Mammogram — left MLO. Patient age 36.
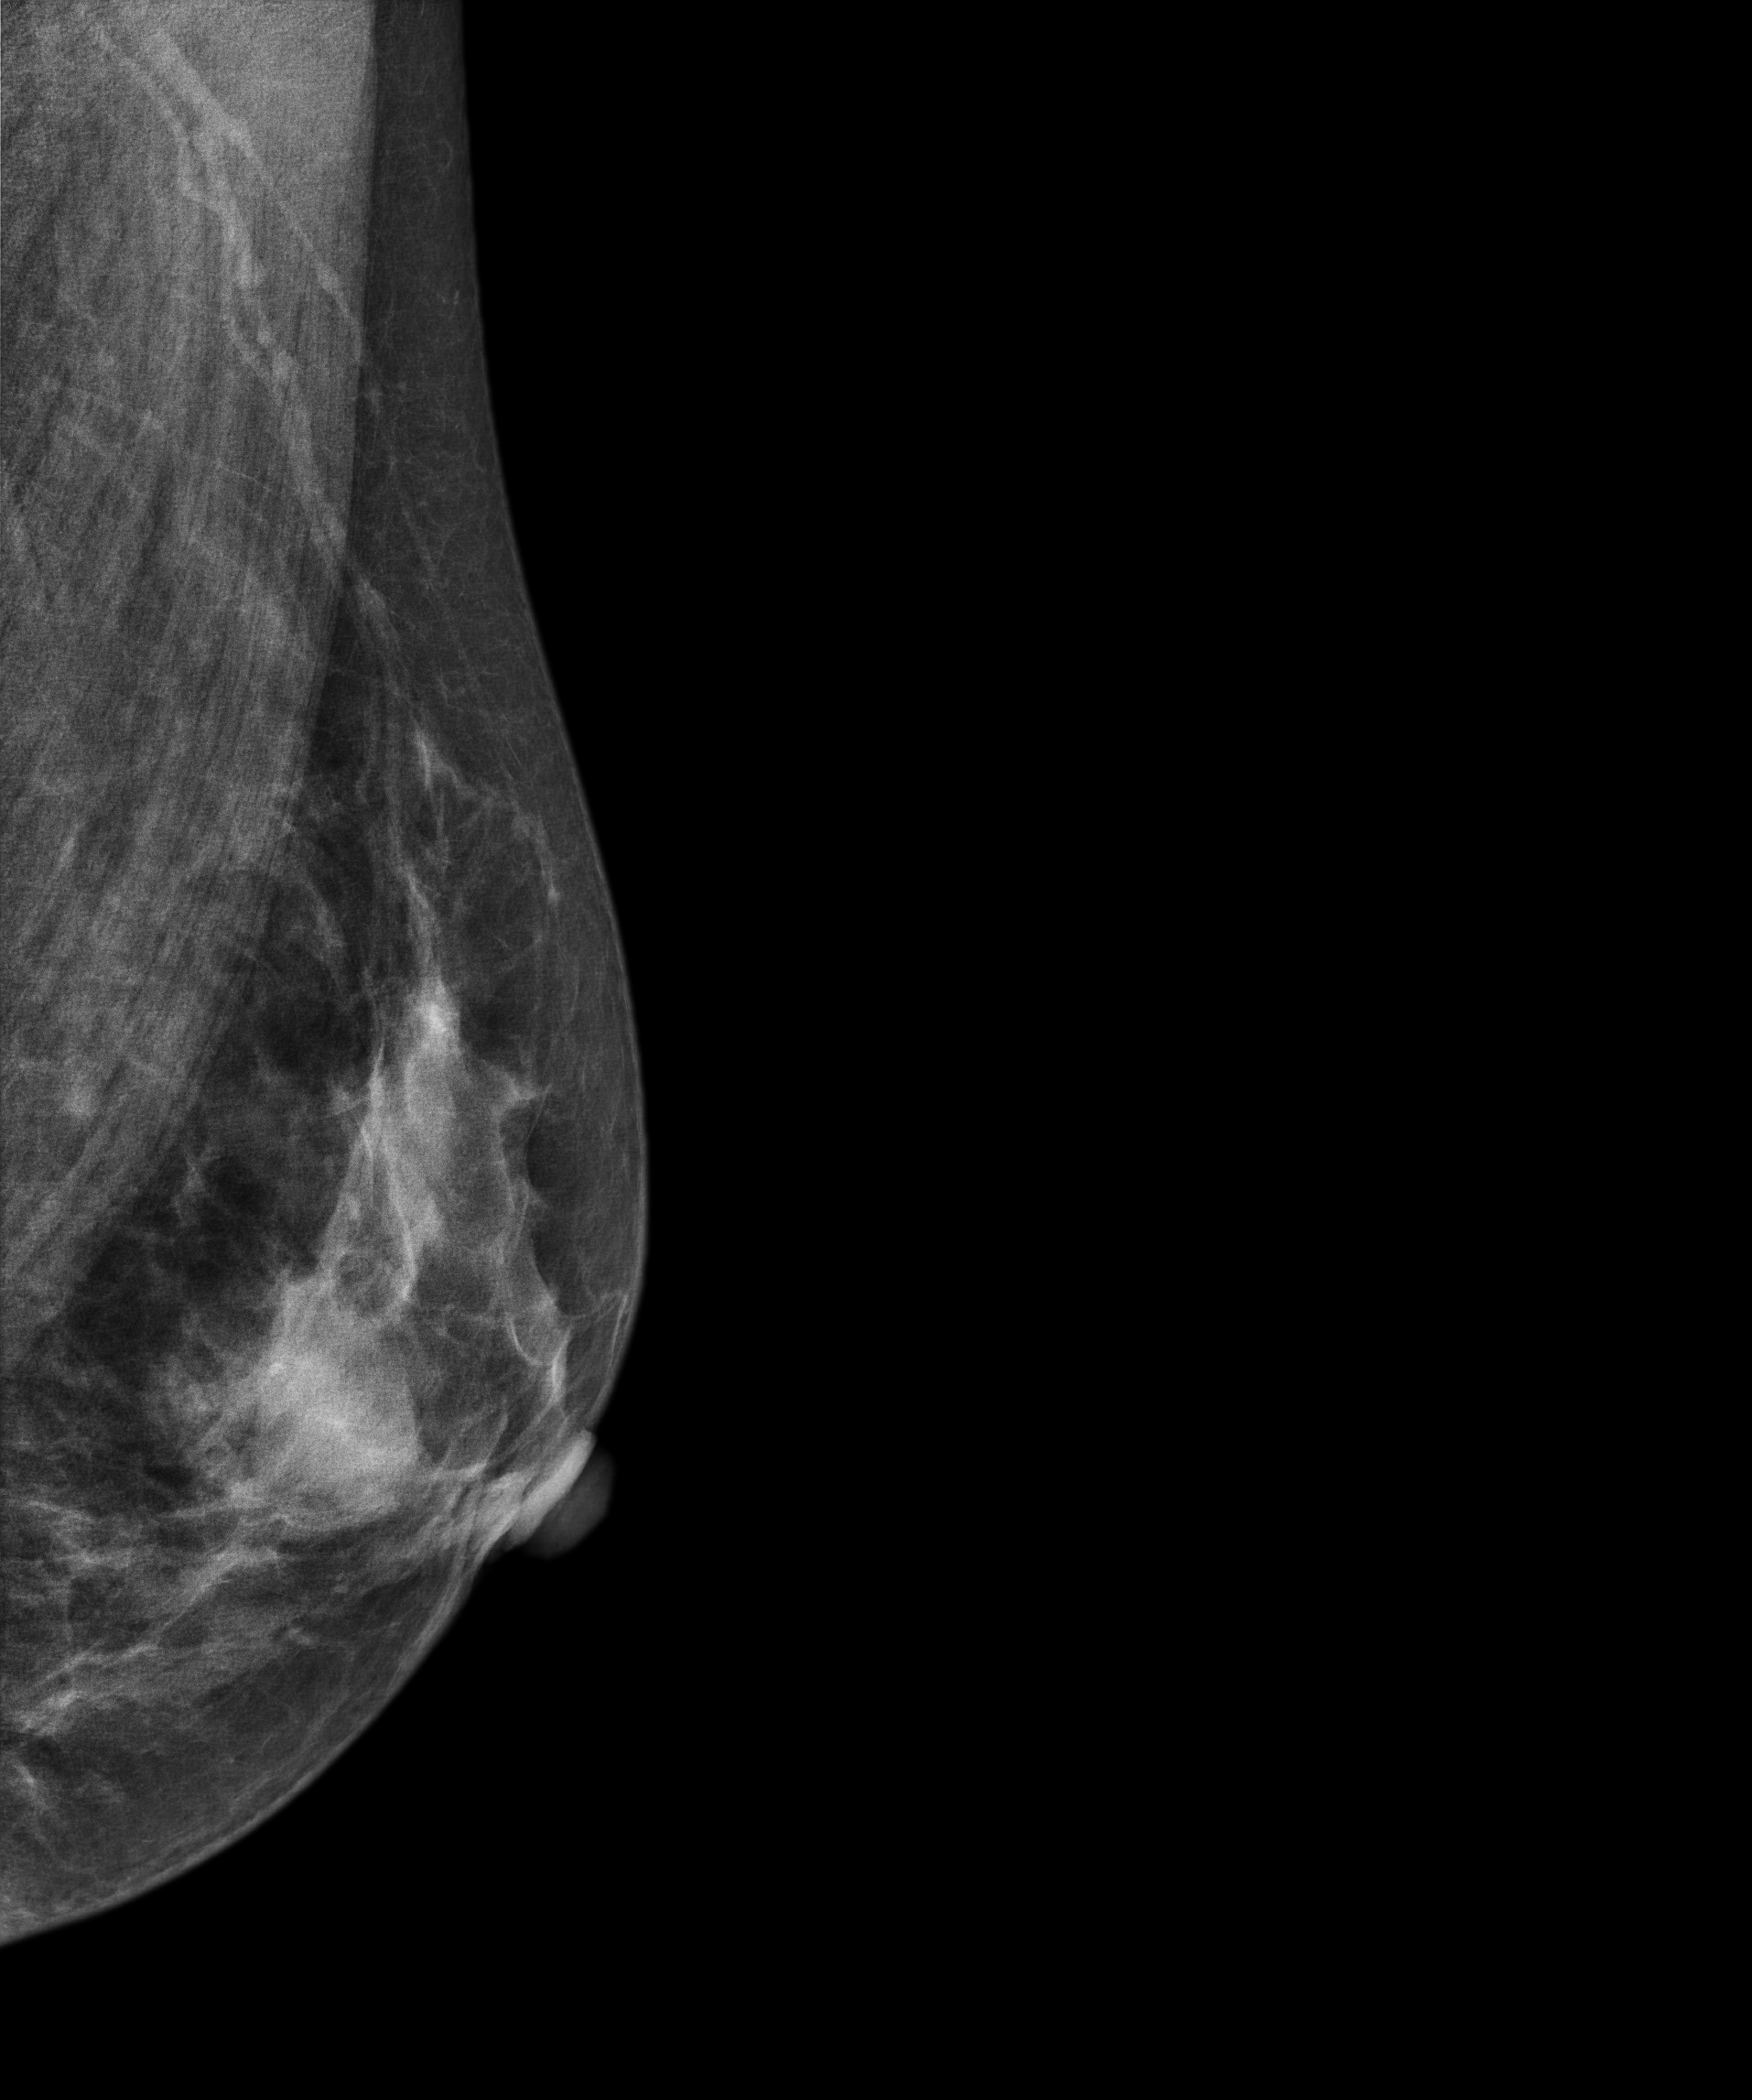
This breast has a mass, pathology-confirmed benign.